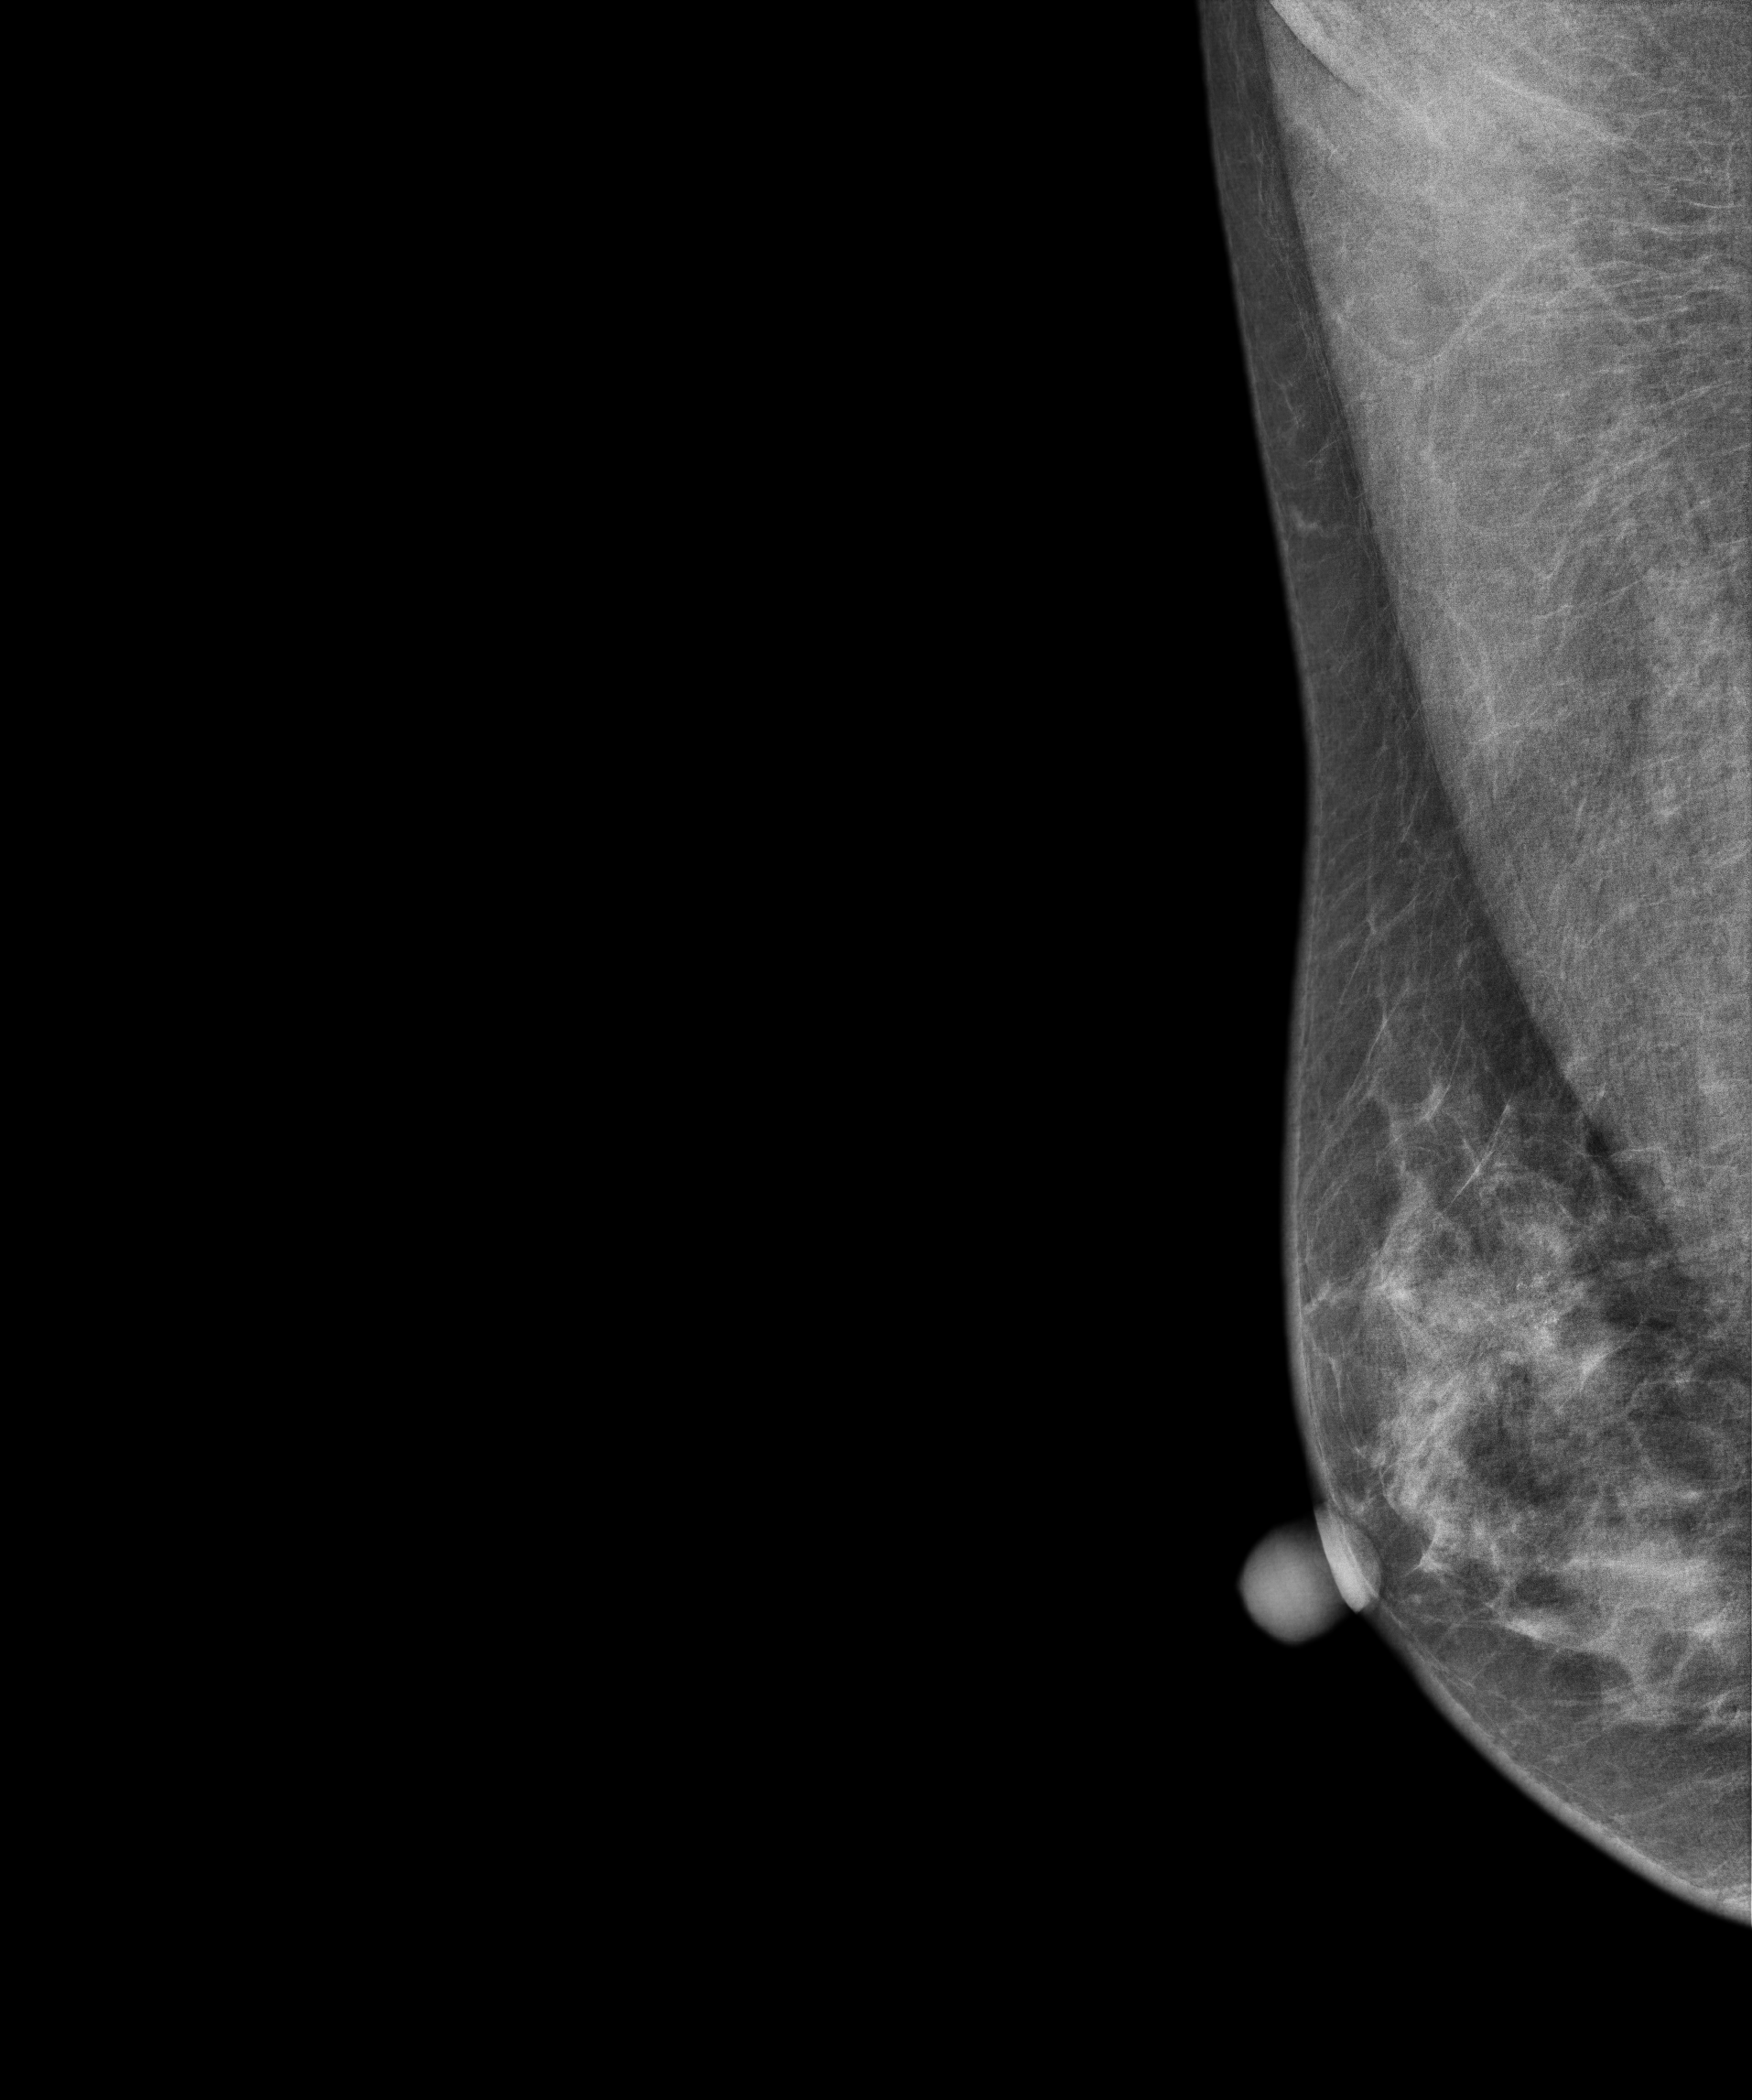
Digital mammography. Right breast, MLO projection. 51 y/o patient.
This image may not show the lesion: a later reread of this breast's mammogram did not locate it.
This breast has a mass, histologically confirmed malignant. Molecular subtype: luminal B.